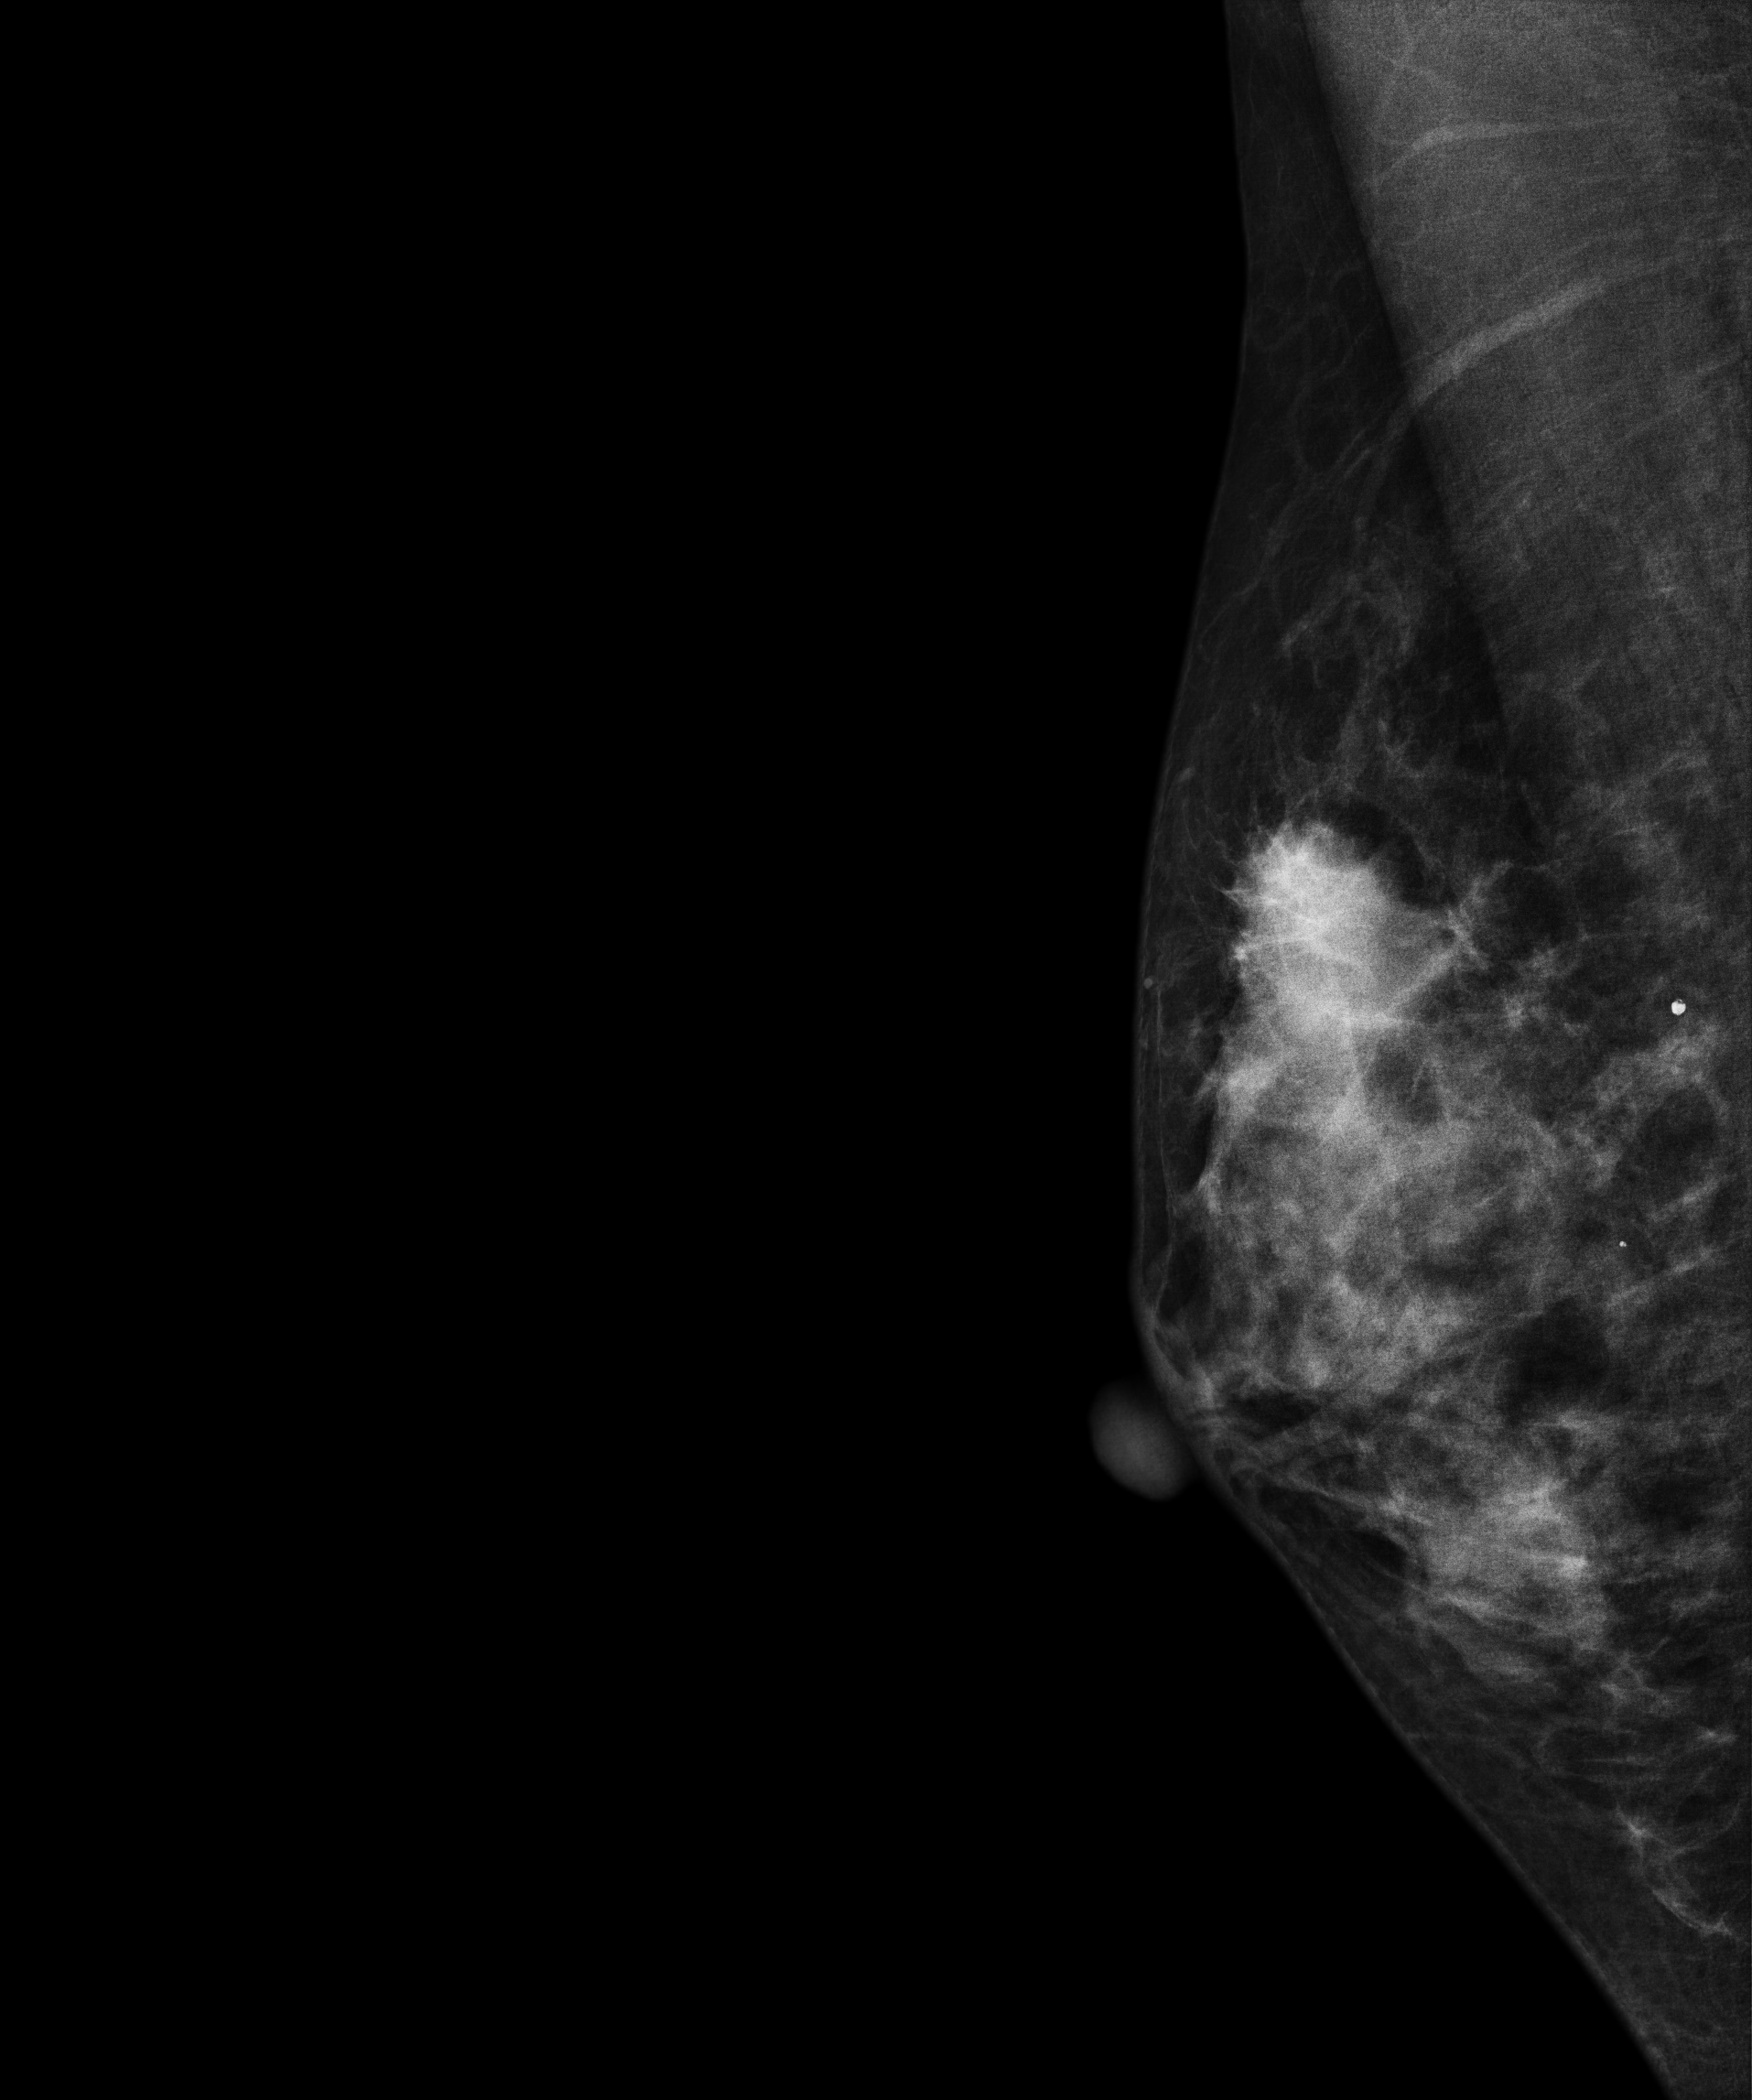
Digital mammography. Right breast, medio-lateral oblique projection. 41-year-old patient.
This breast has a mass, biopsy-confirmed malignant.